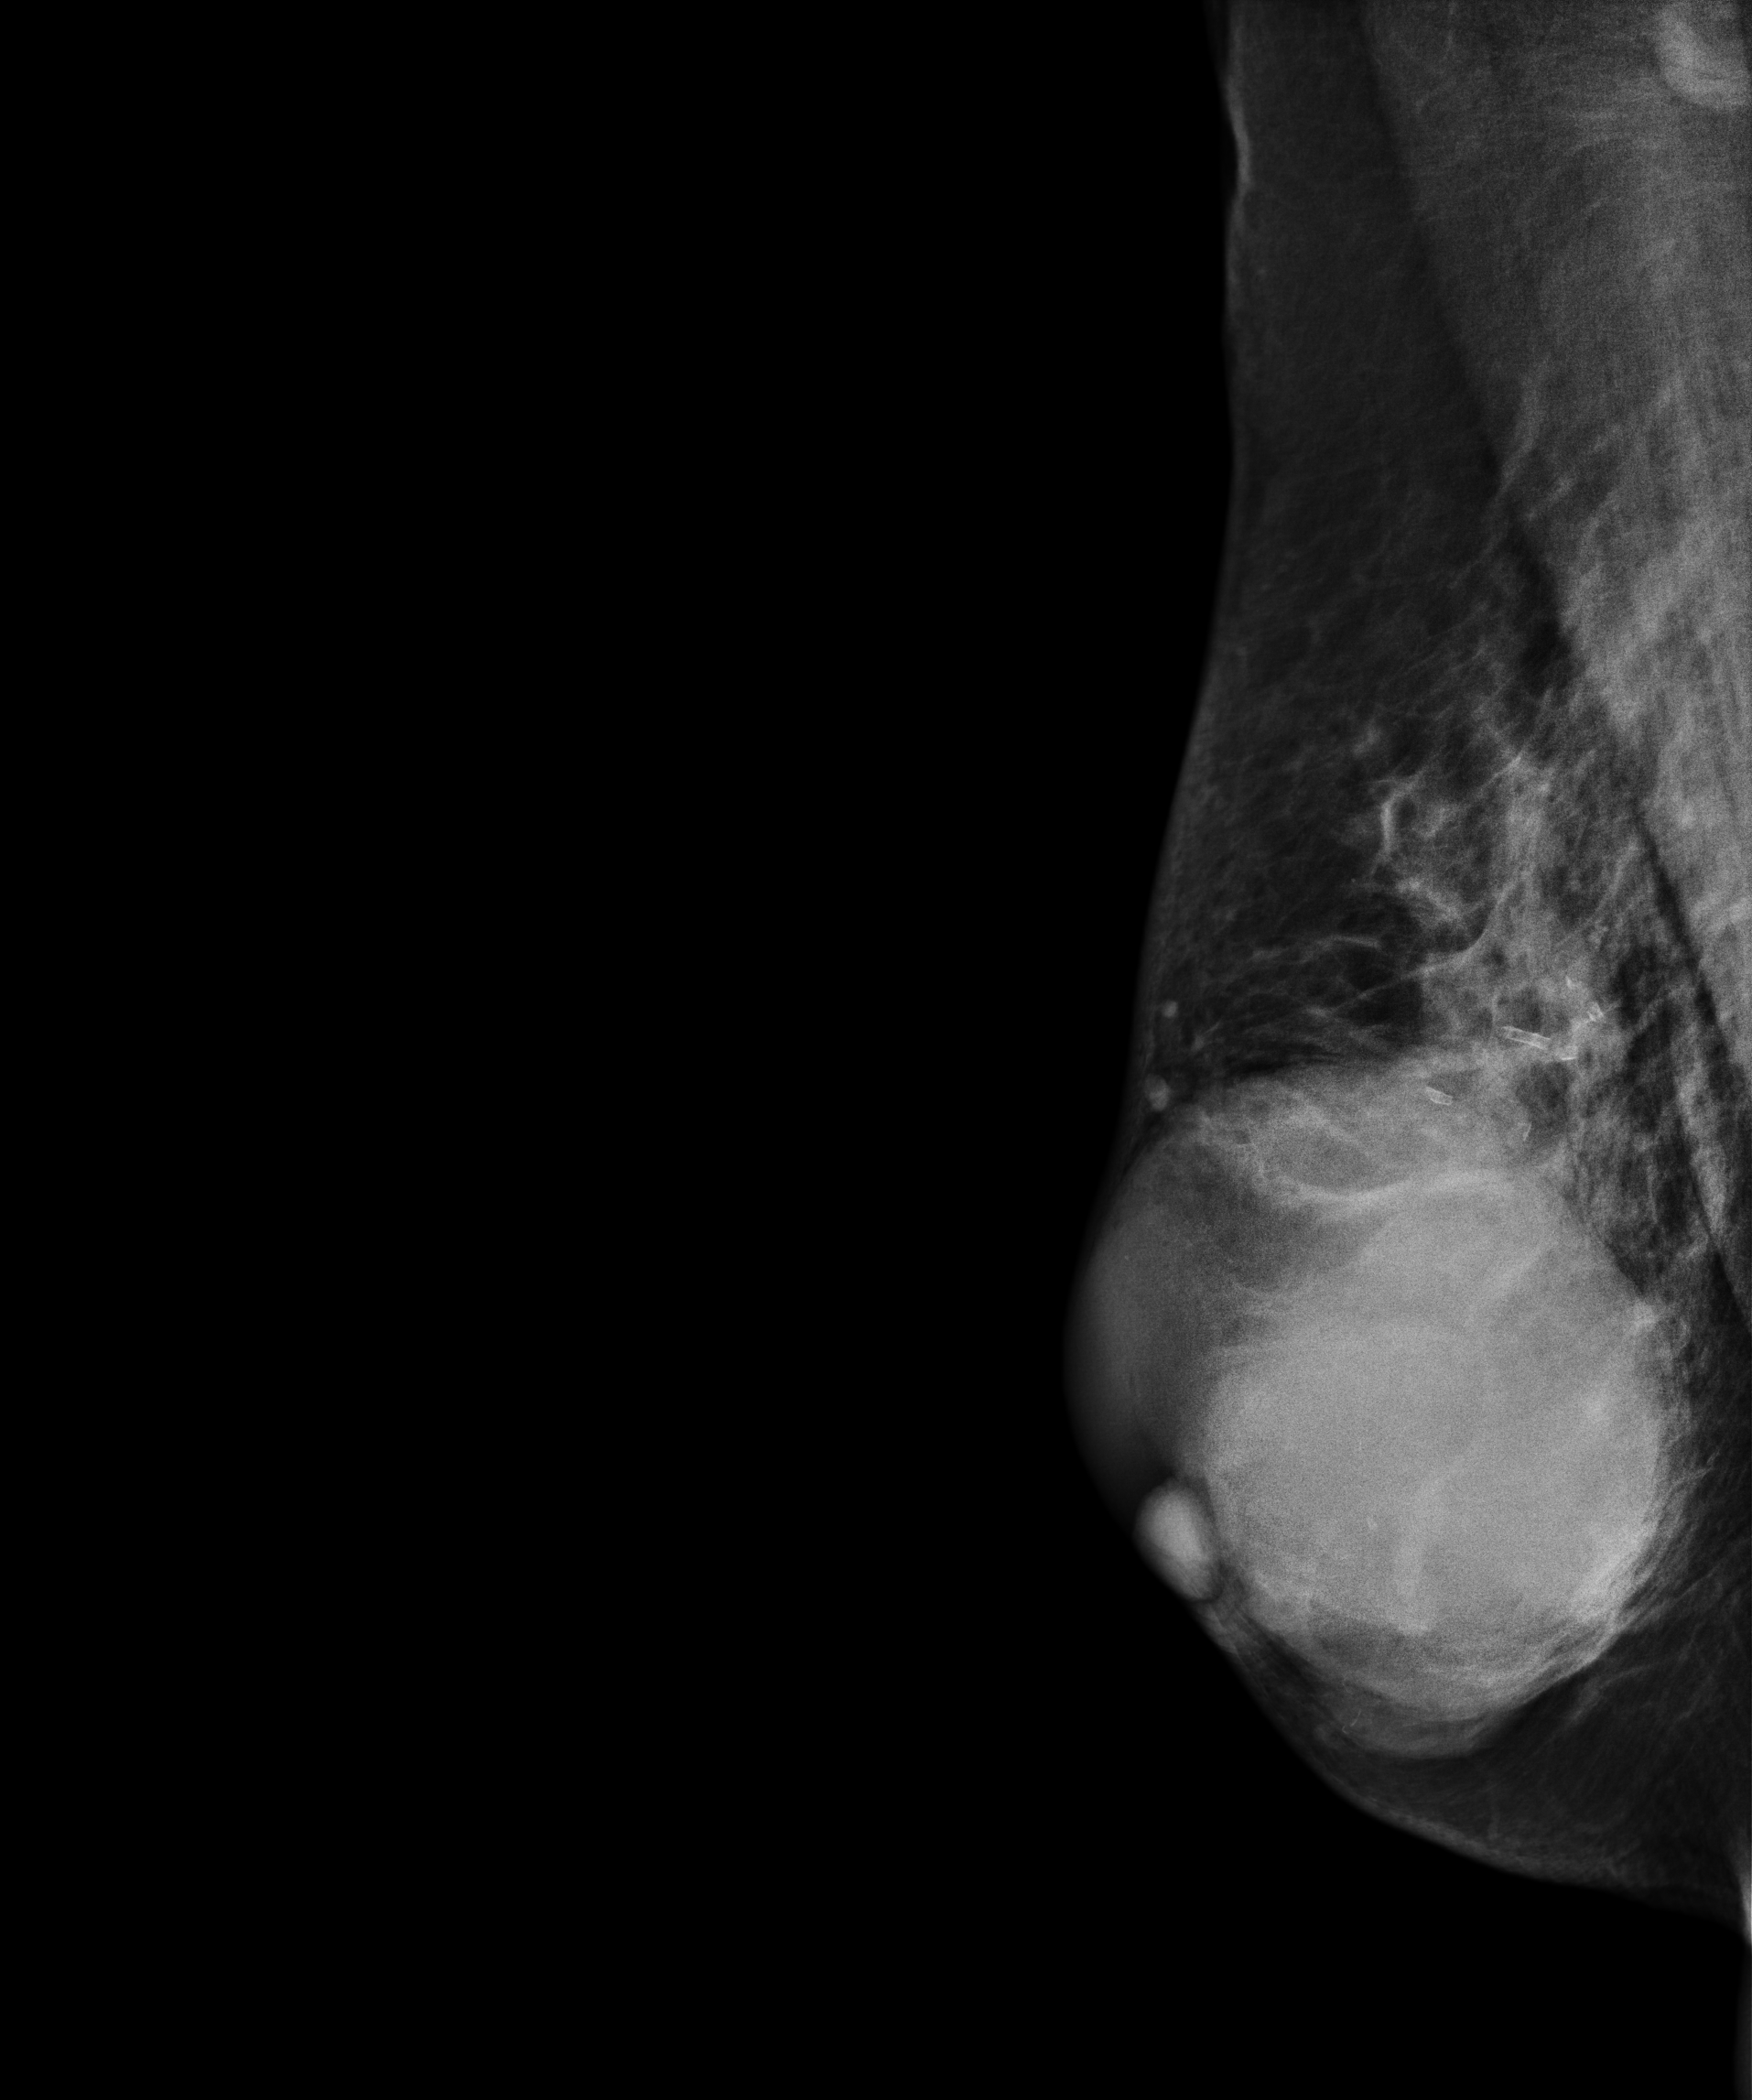
Mammogram — left medio-lateral oblique. 84-year-old patient.
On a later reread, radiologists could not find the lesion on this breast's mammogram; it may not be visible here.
This breast has a mass, biopsy-confirmed benign.